Mammogram, left breast, CC view. Patient age 34.
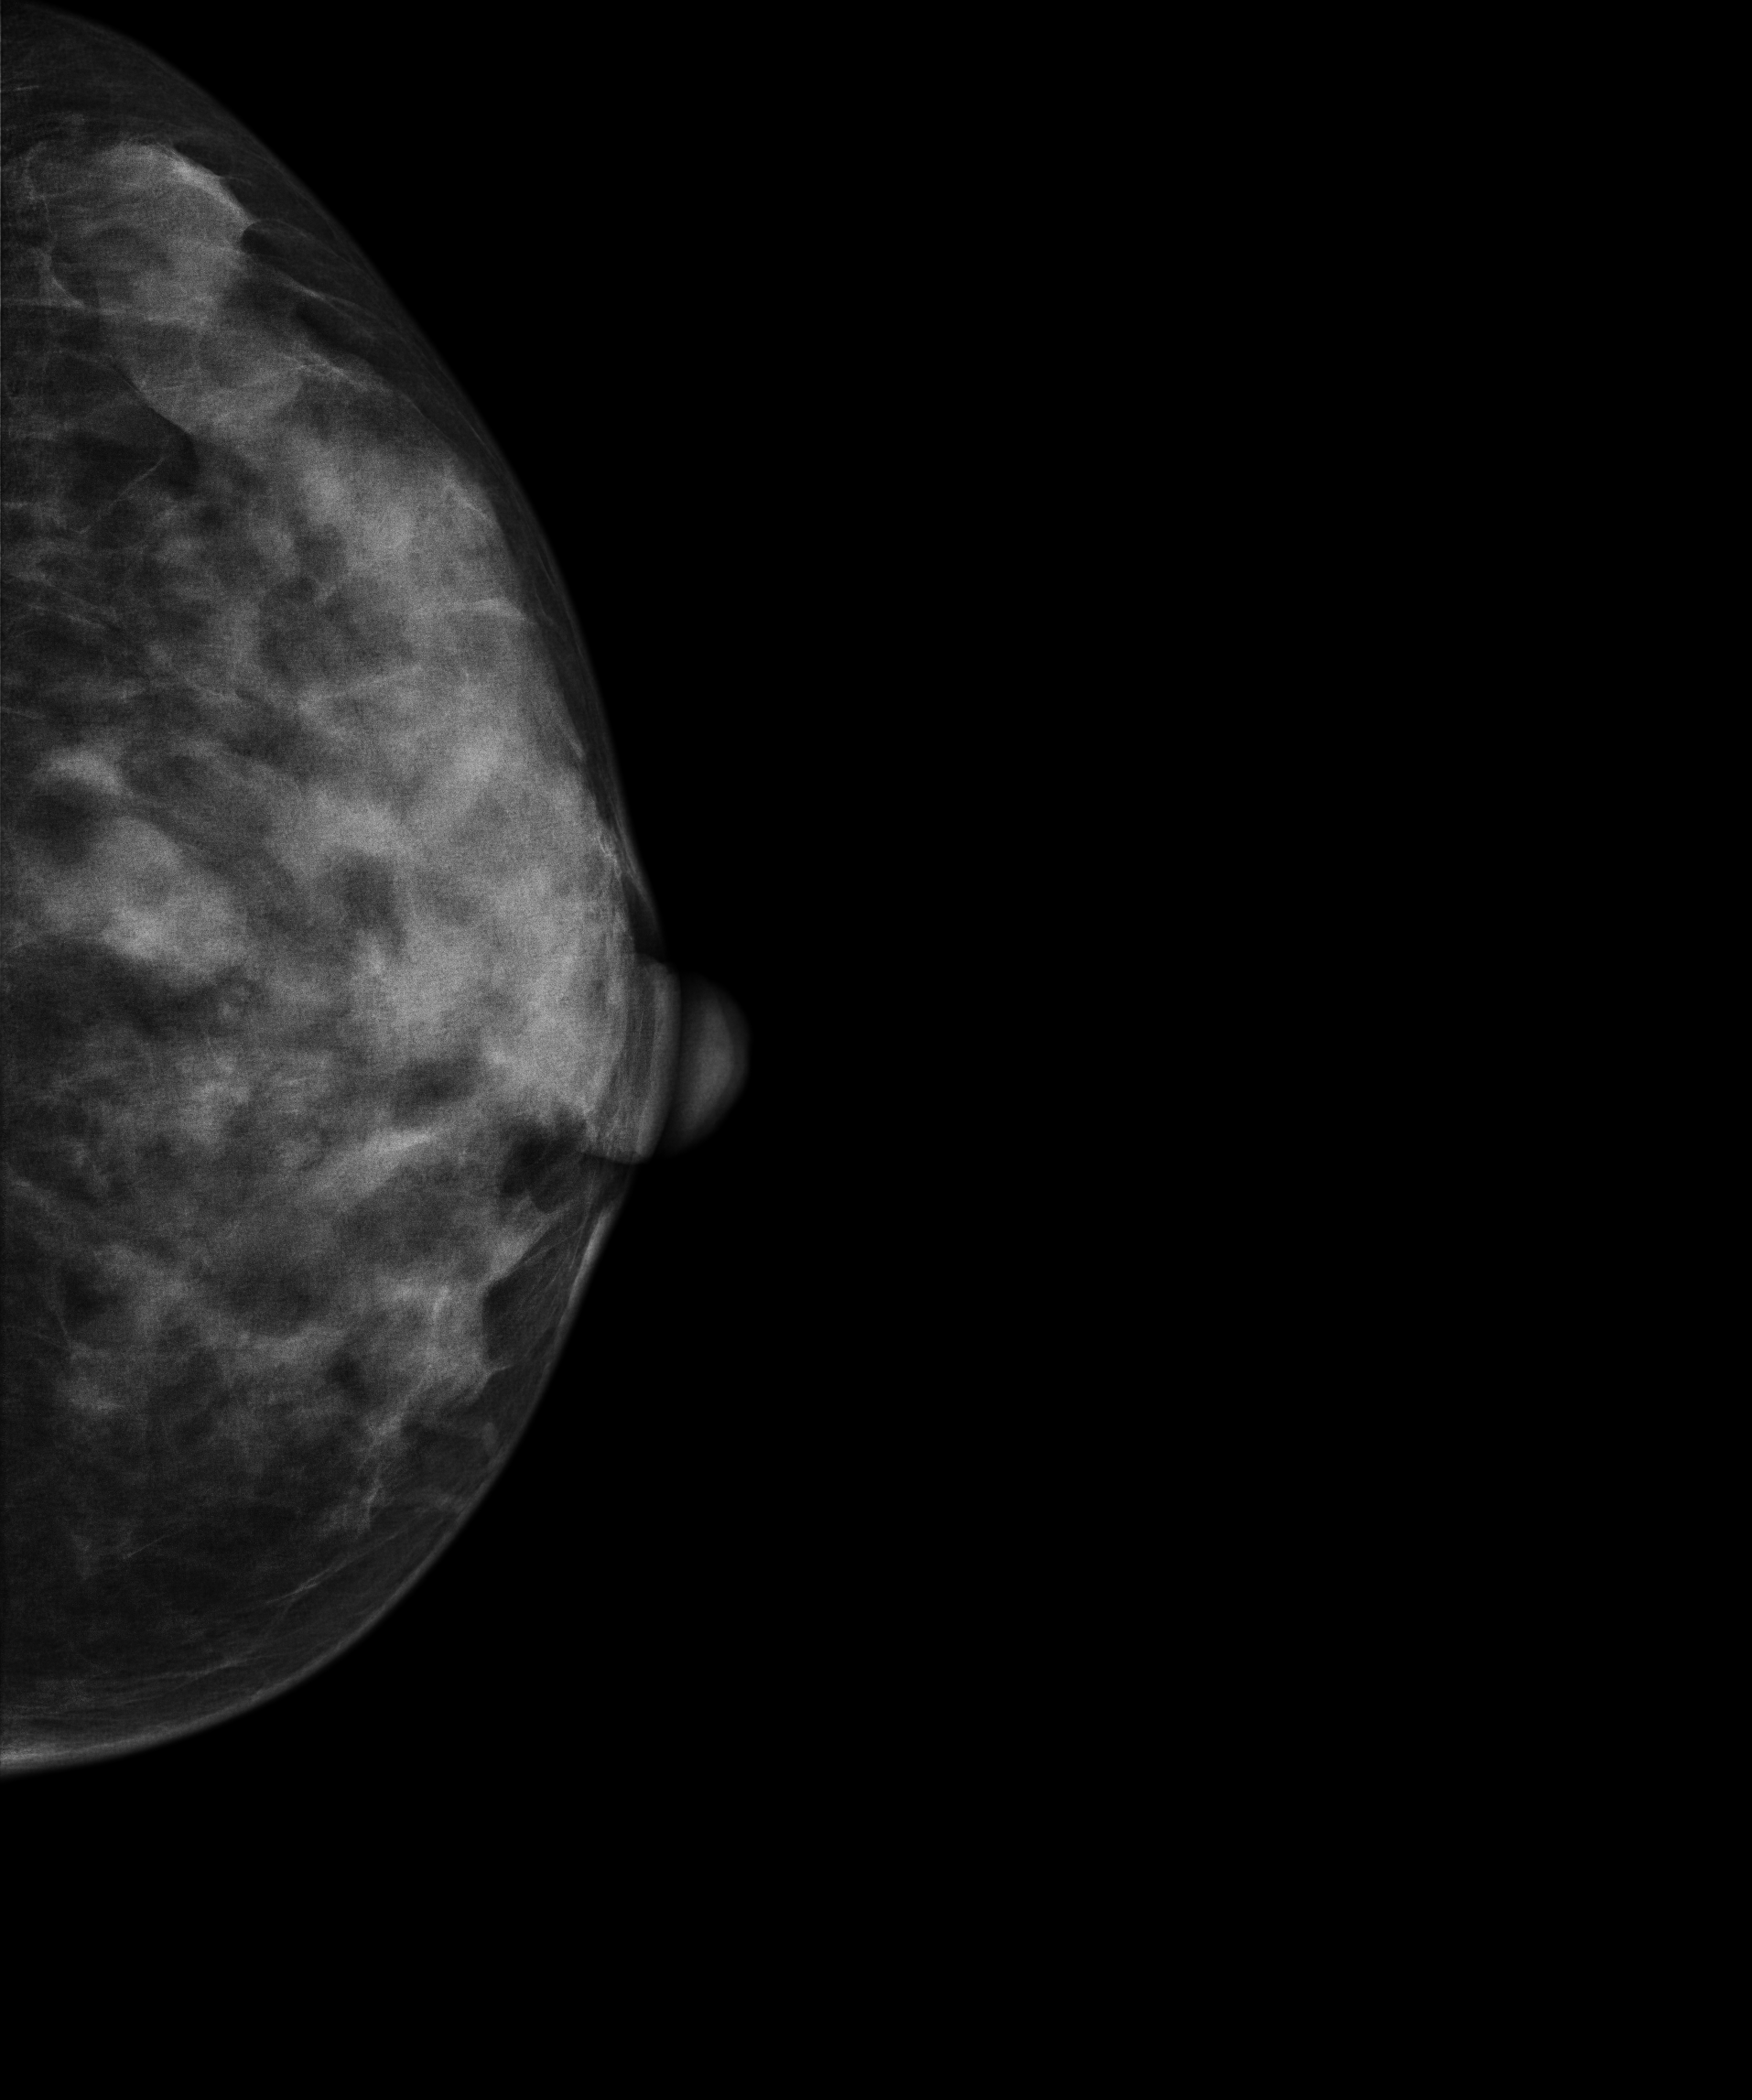
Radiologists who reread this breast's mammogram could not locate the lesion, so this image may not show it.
This breast has a mass, histologically confirmed benign.